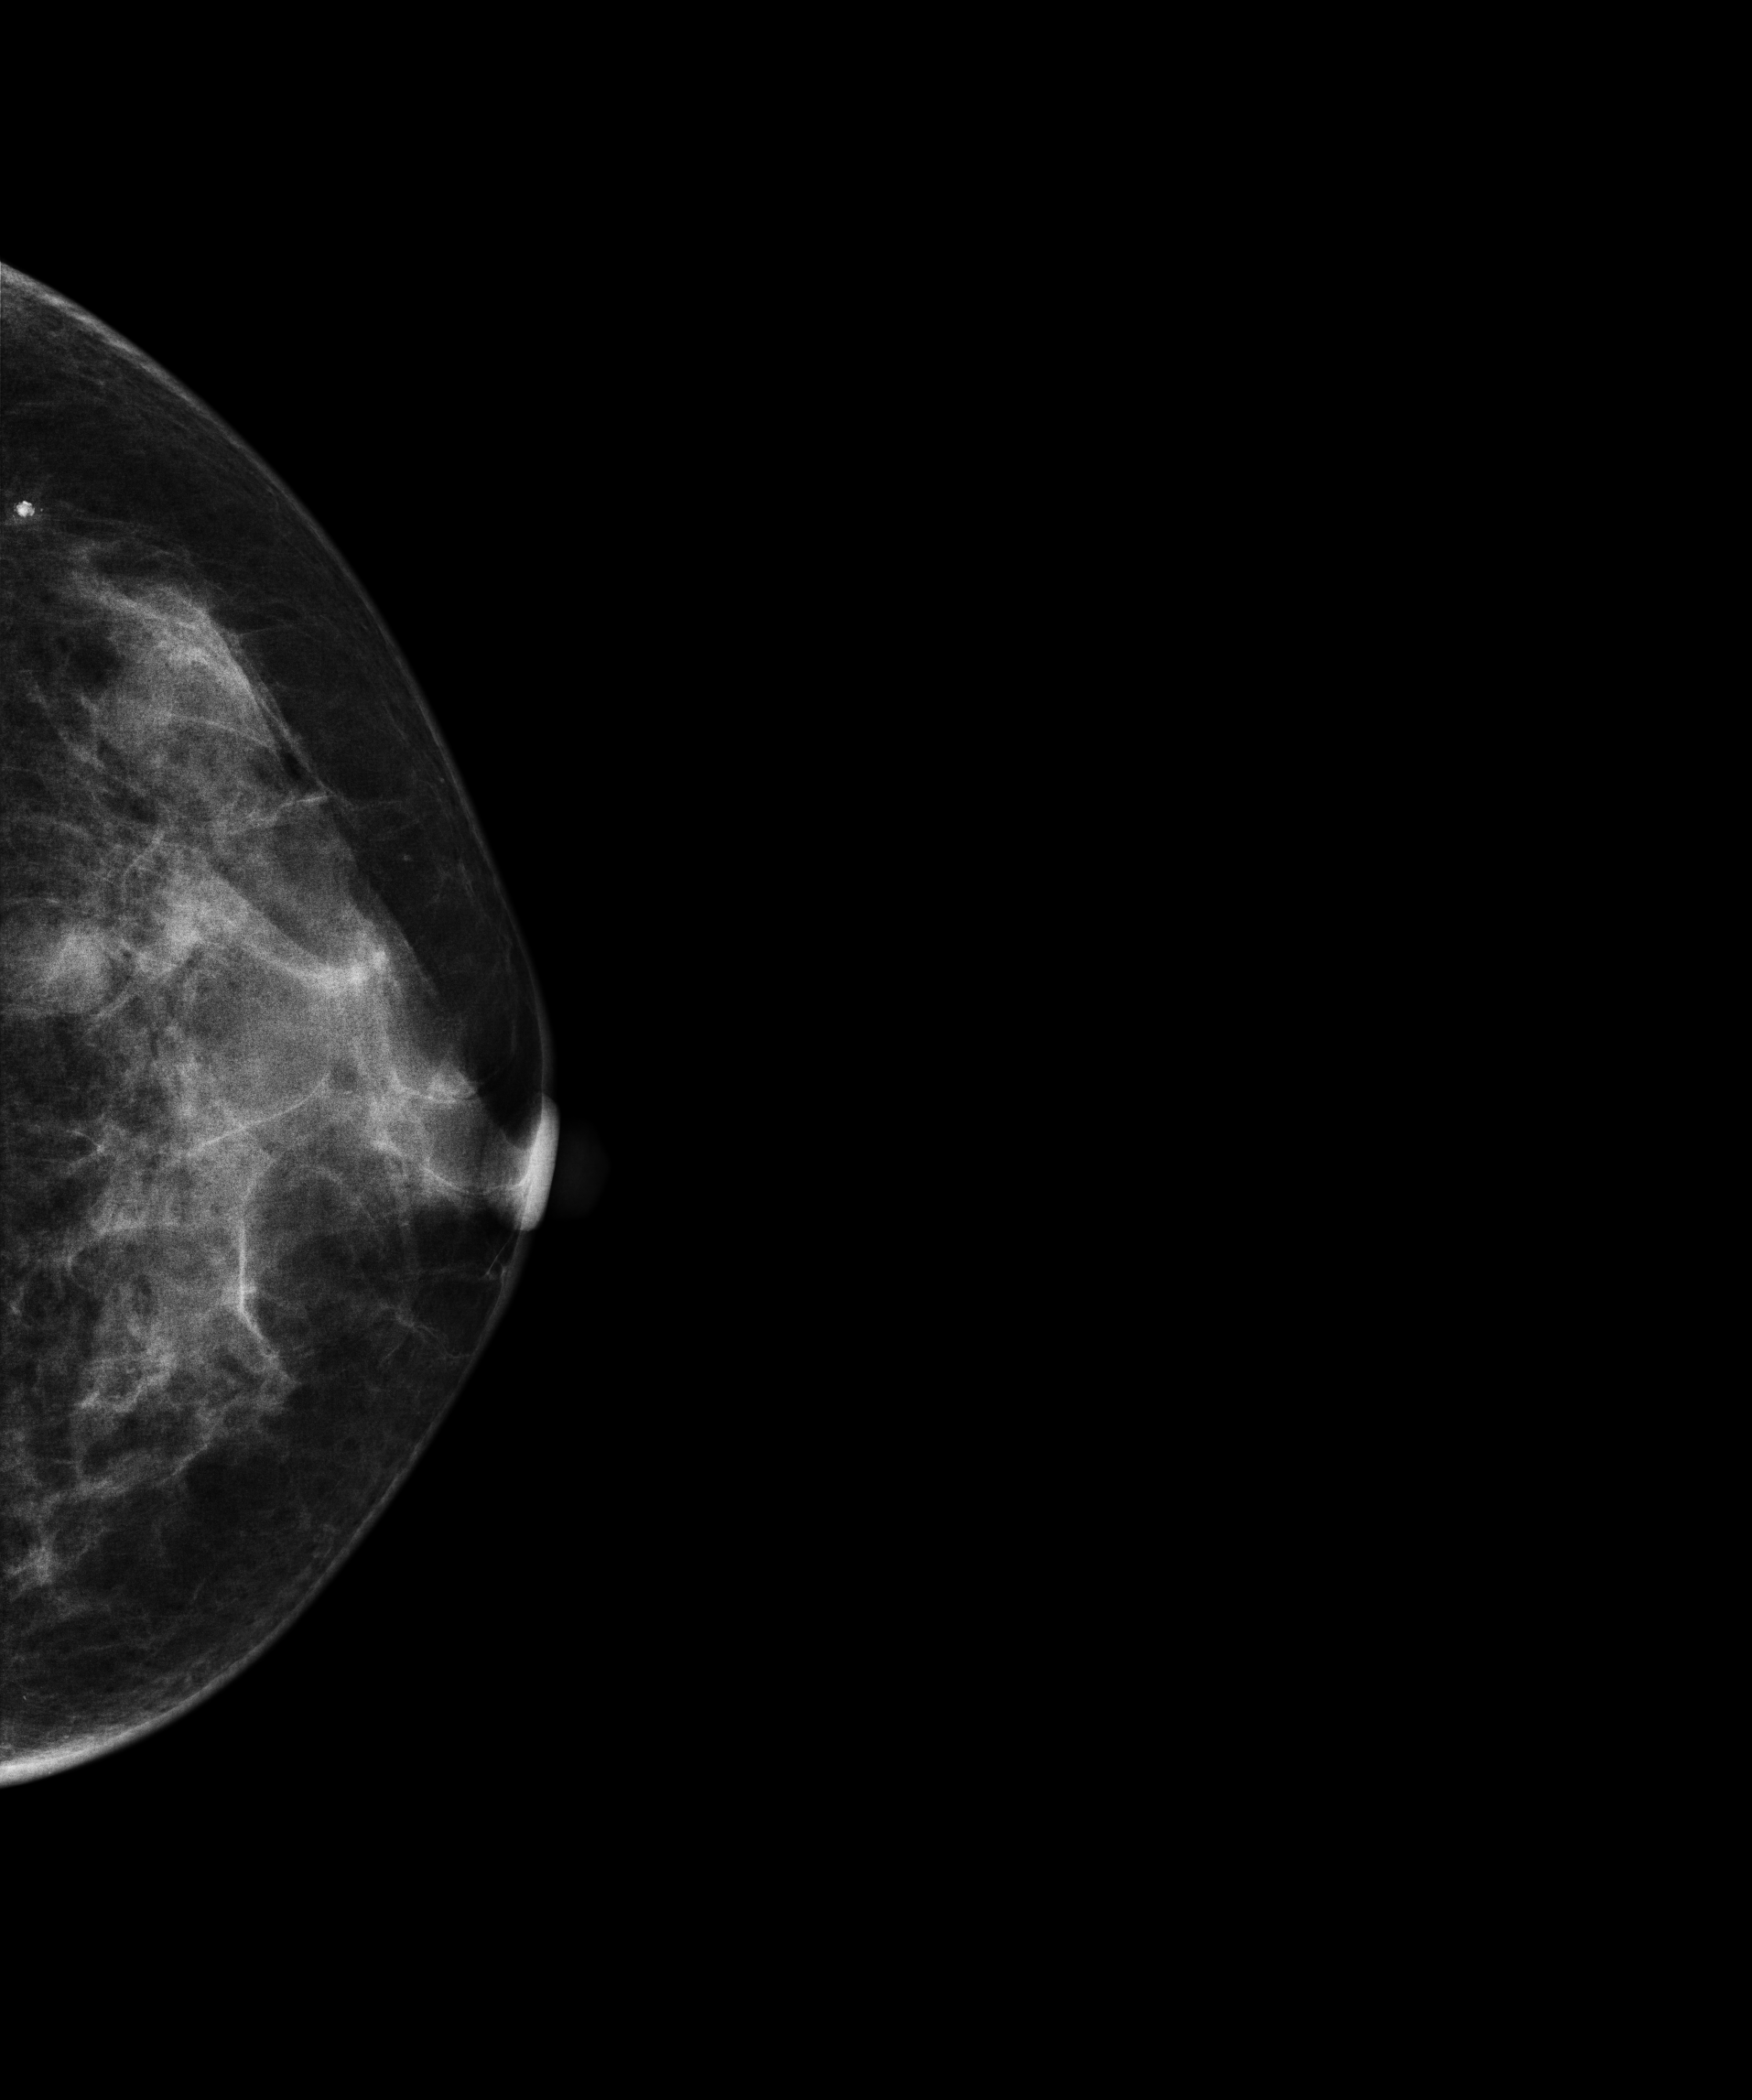
Mammogram — left CC. Patient age 37.
This breast has a mass, histologically confirmed benign.